Left-breast mammogram, MLO. Patient age 43.
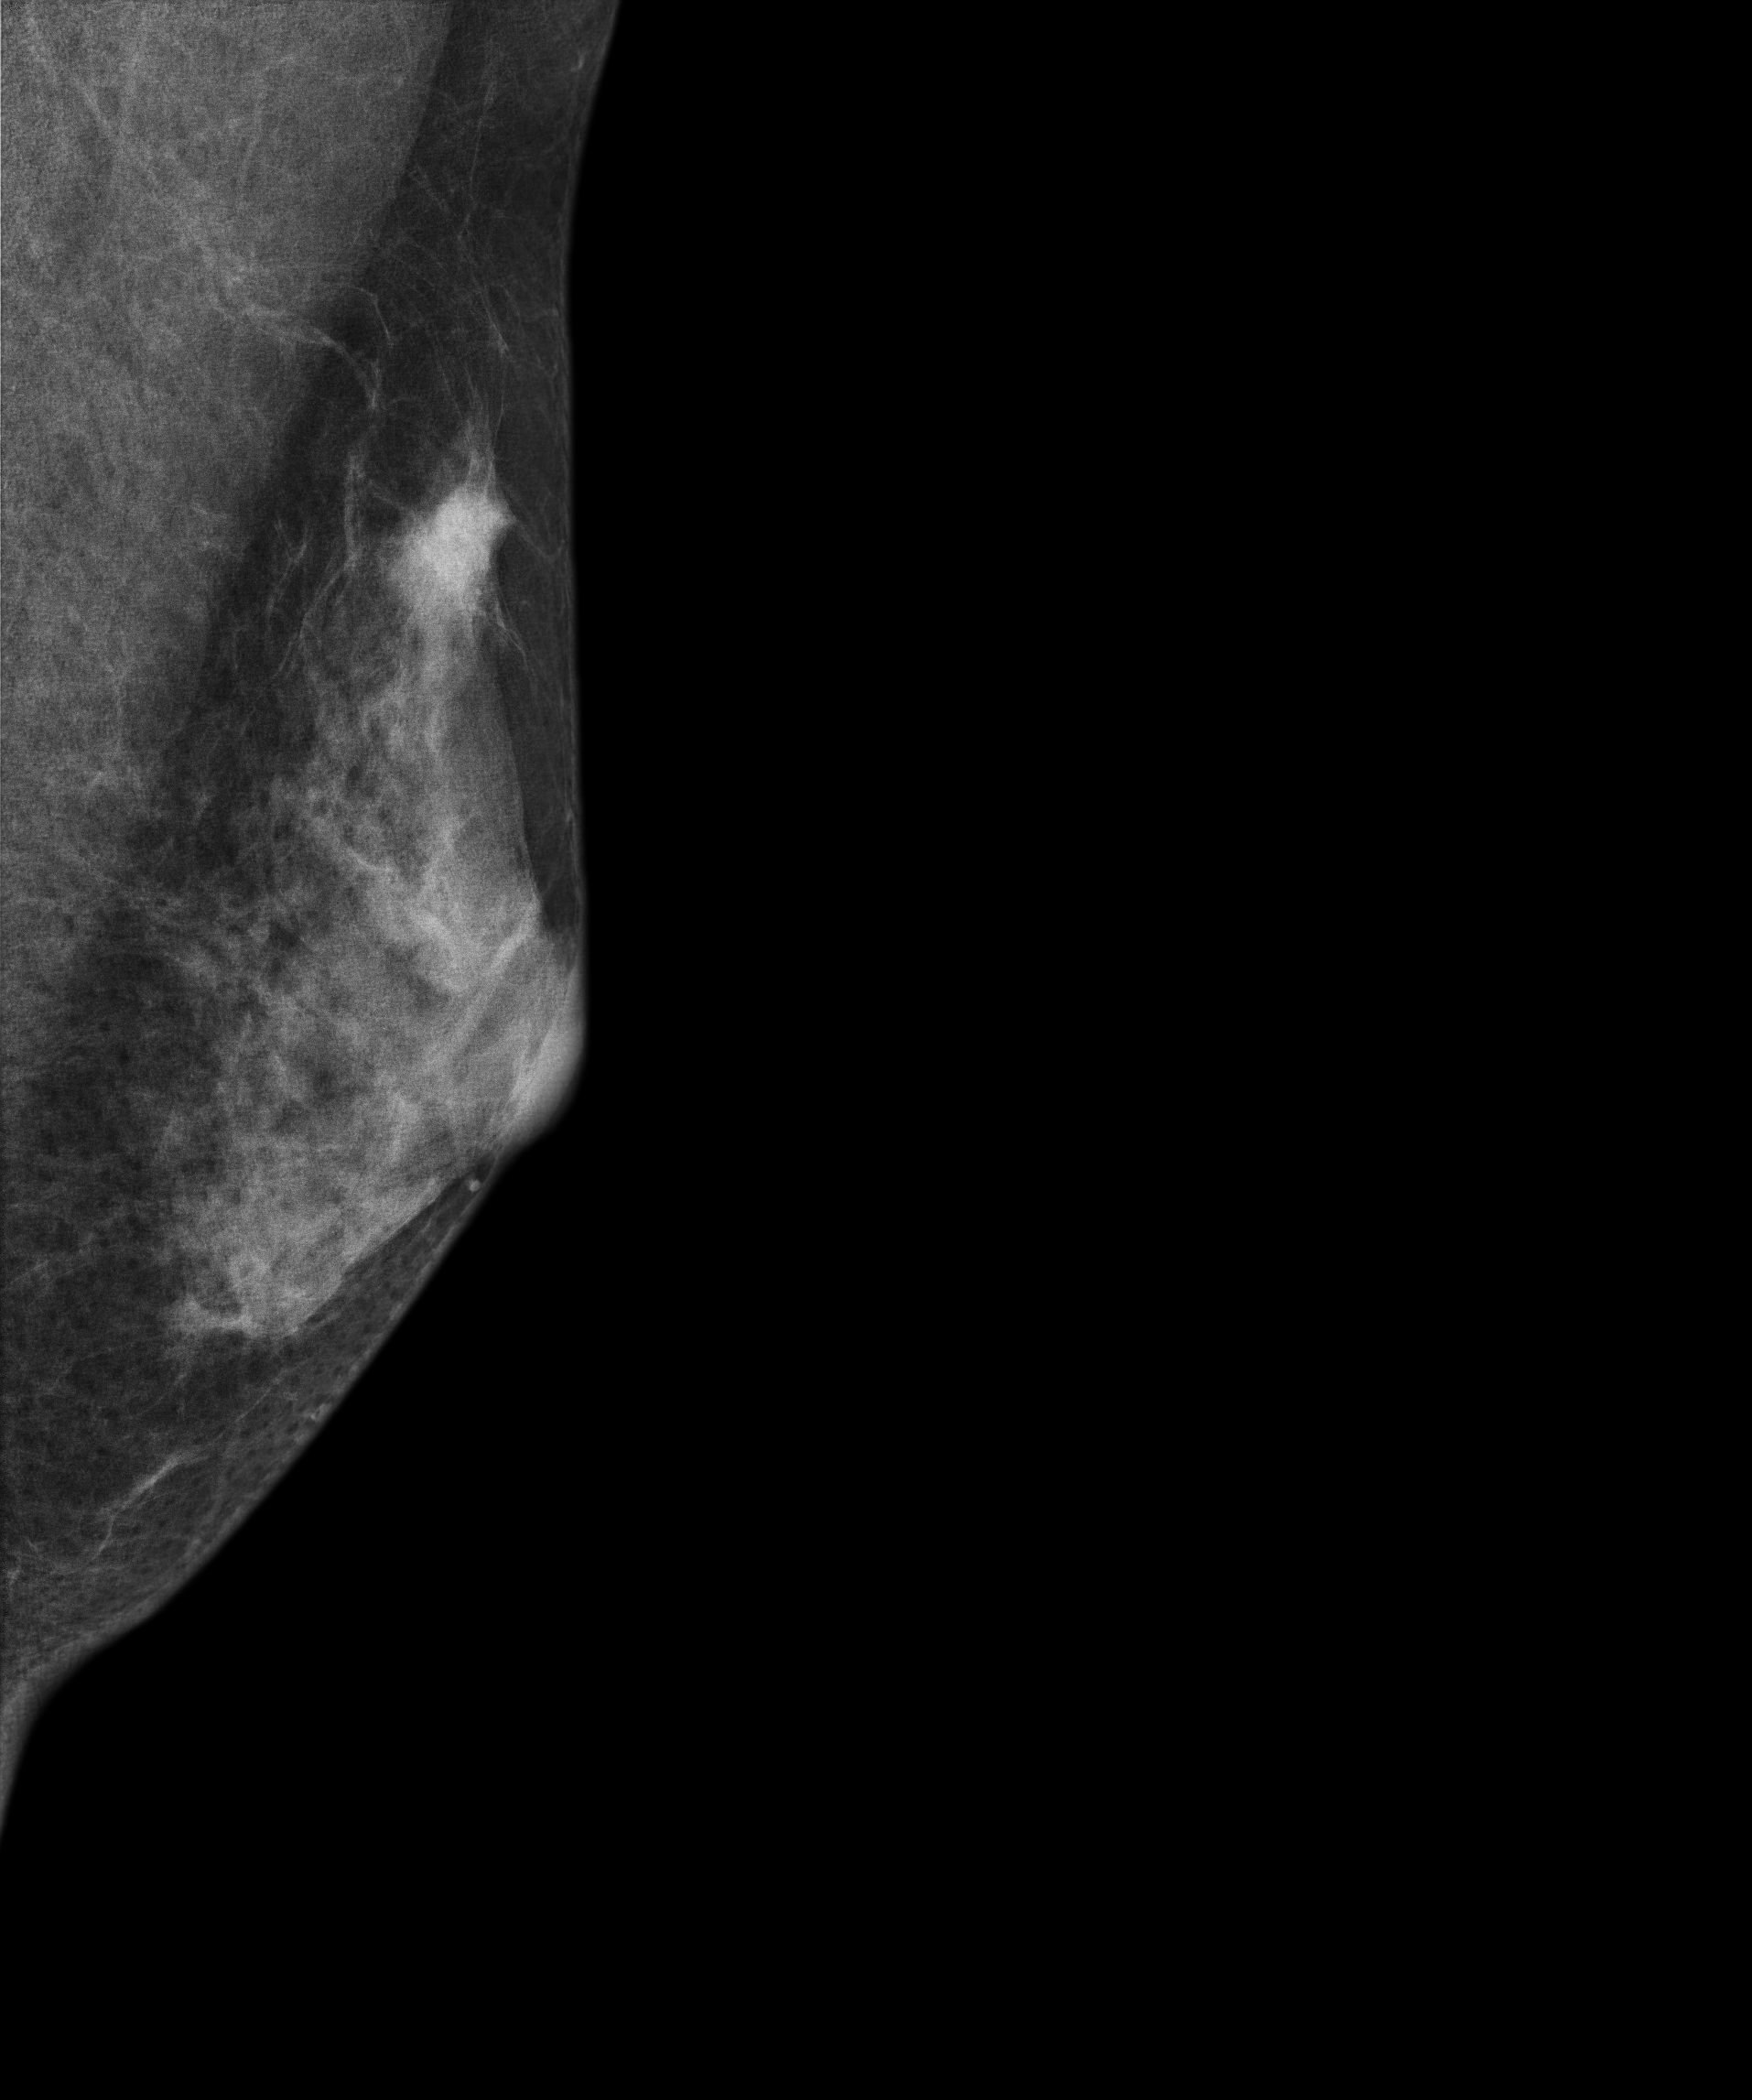
This breast has a mass, biopsy-proven malignant. Molecular subtype: luminal A.